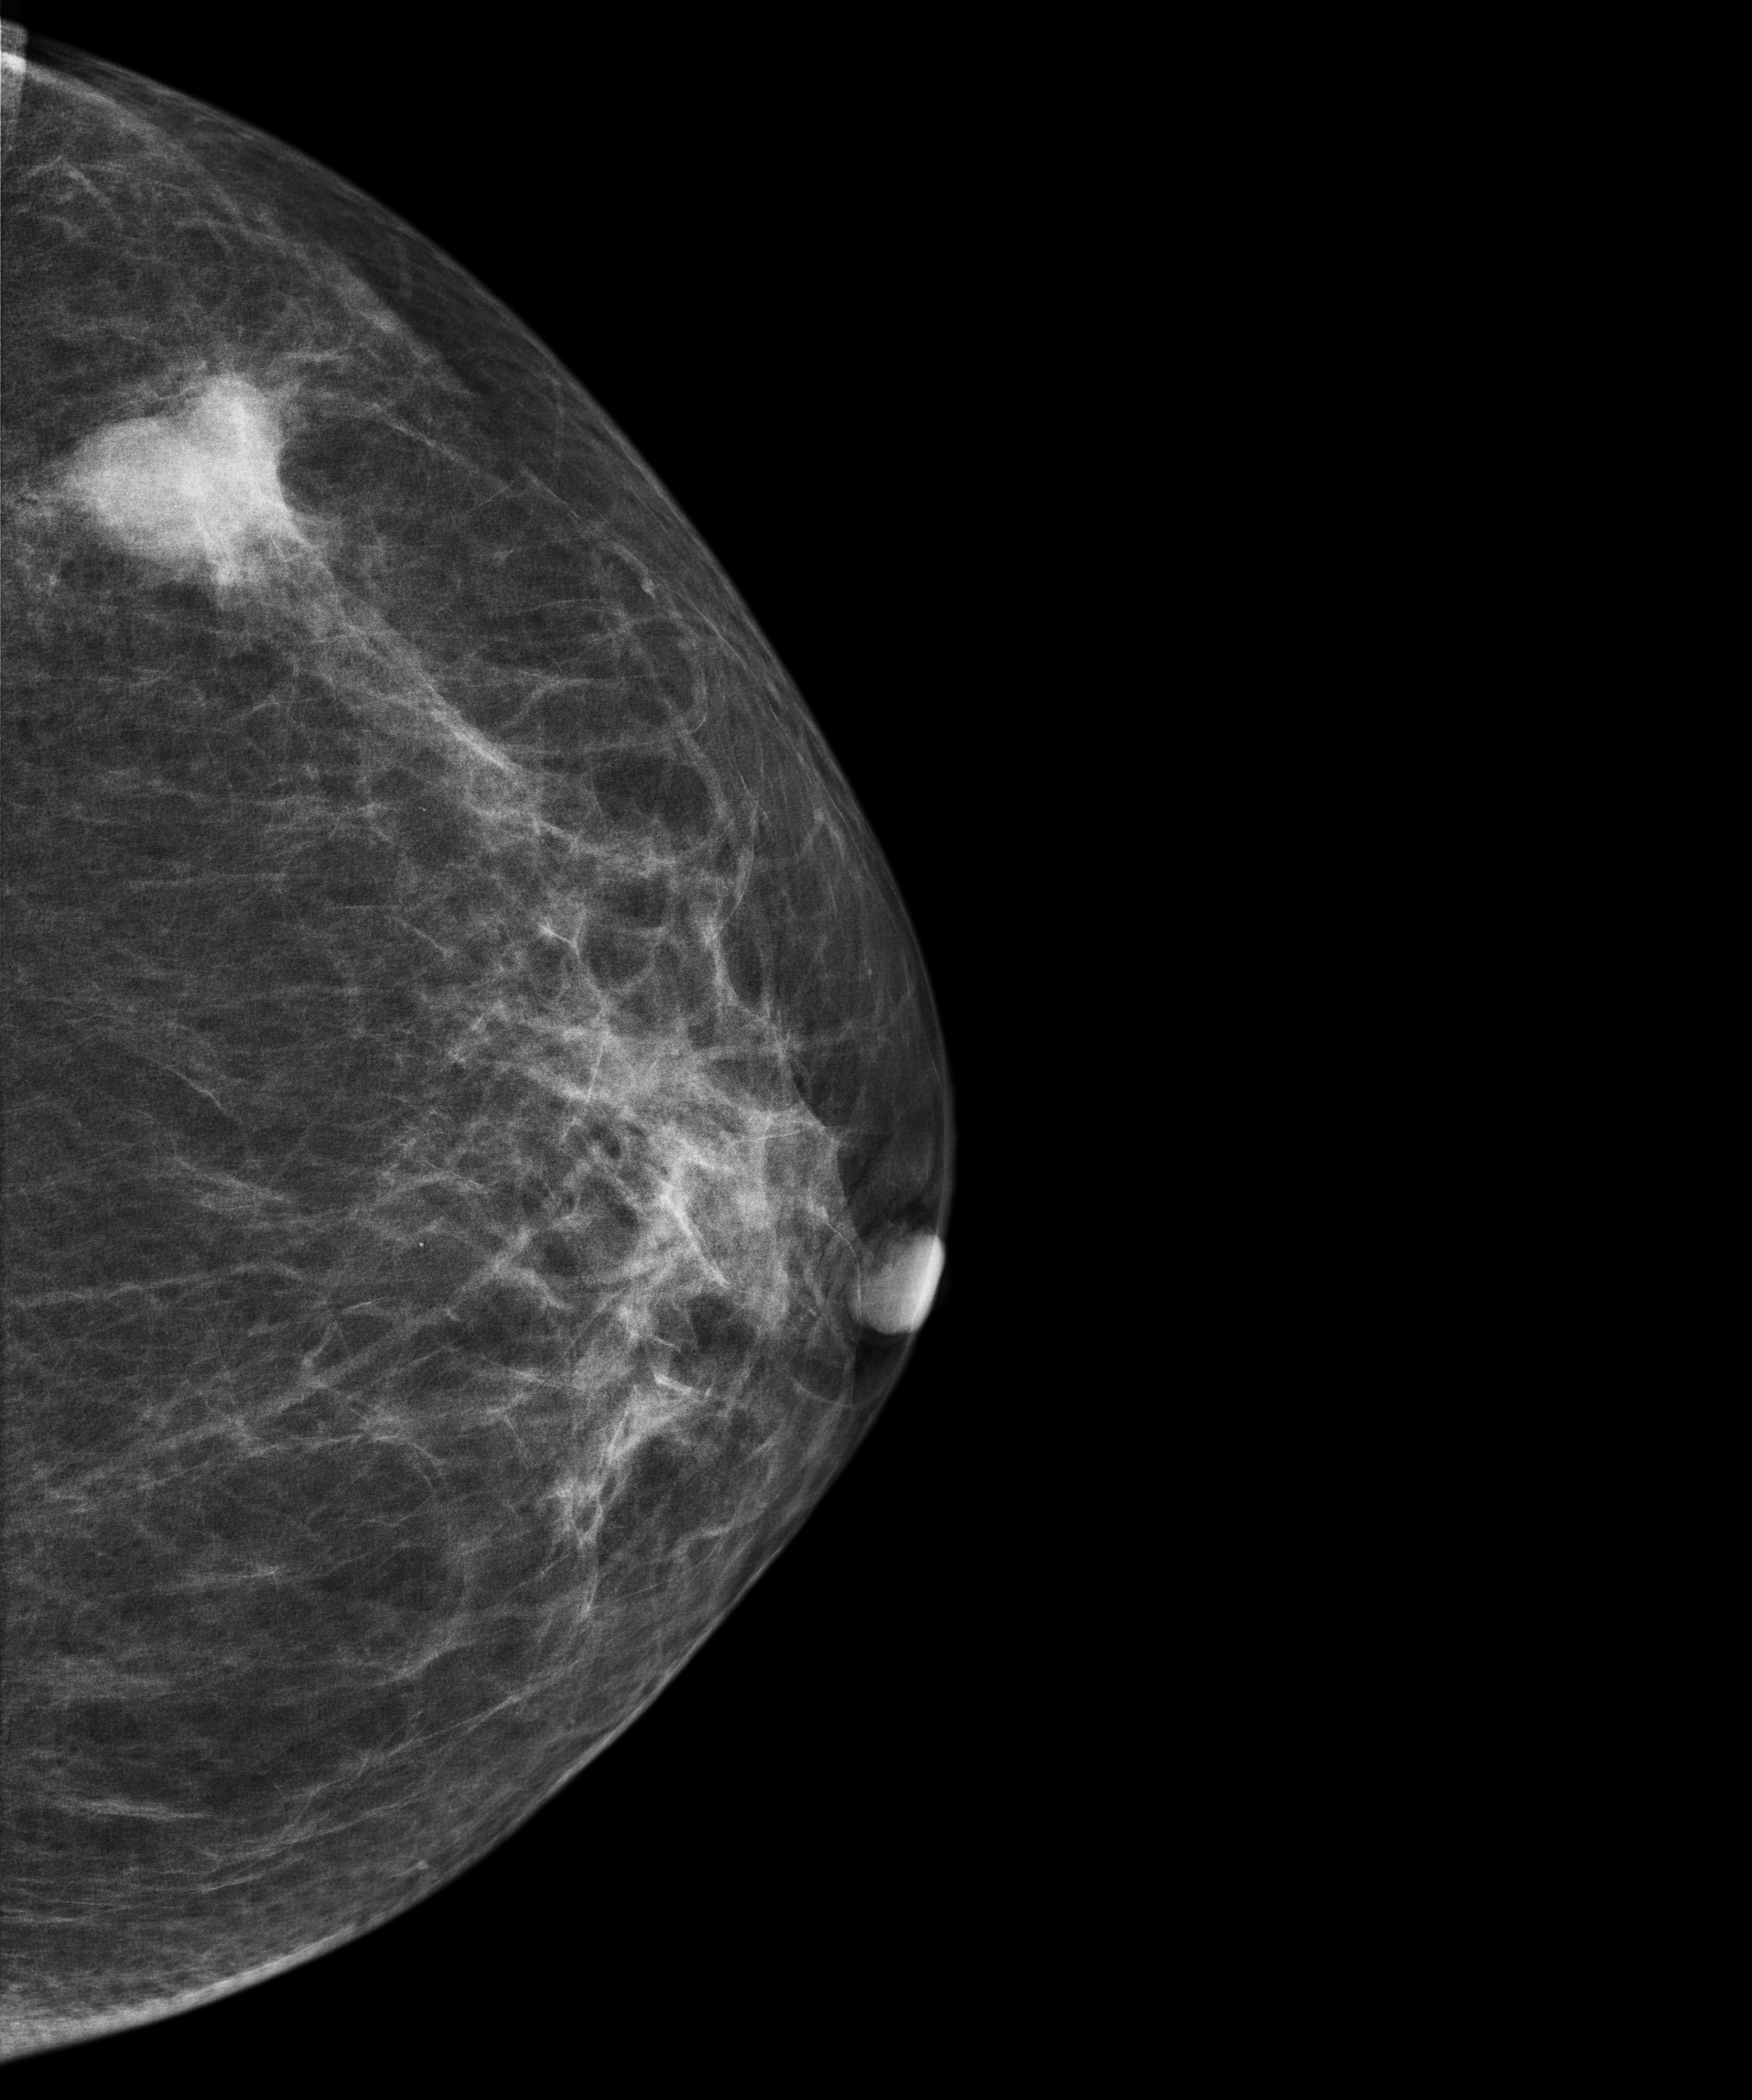
Mammogram — left CC. 70 y/o patient.
This breast has a mass, pathology-confirmed malignant. Molecular subtype: triple-negative.